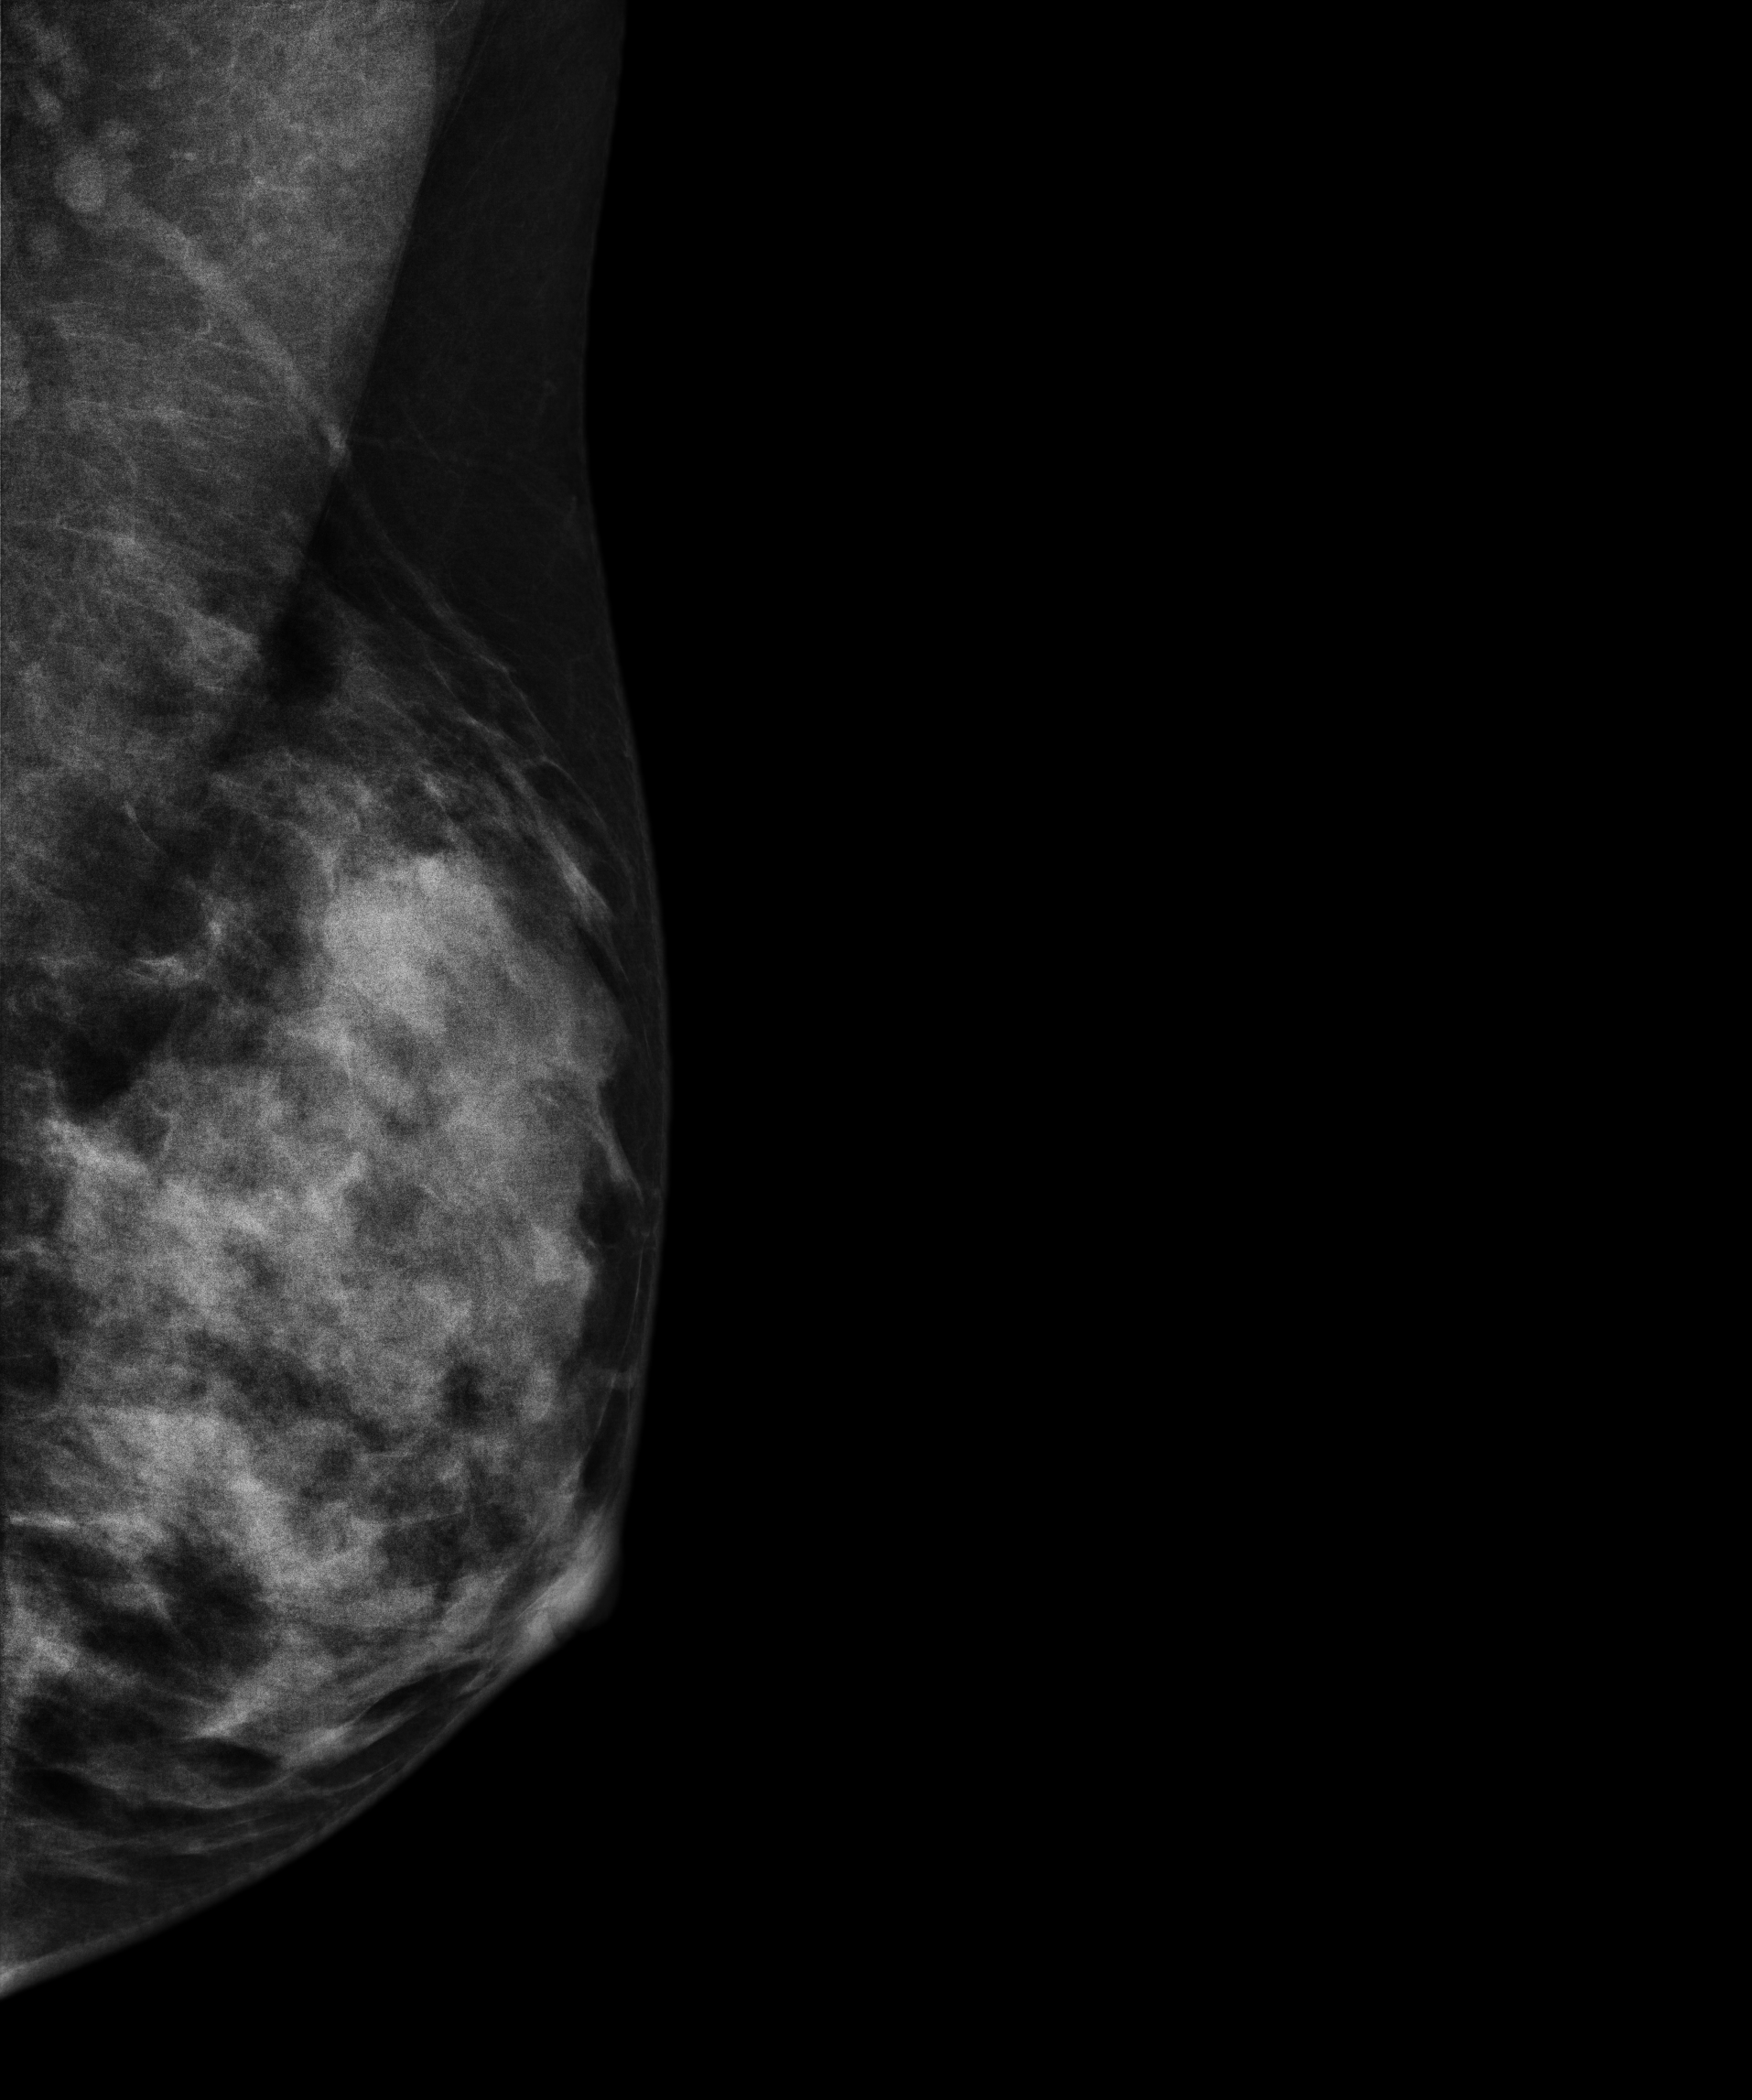
Medio-lateral oblique mammogram of the left breast. Patient age 42.
This breast has a mass, biopsy-proven malignant. Molecular subtype: luminal B.